Mammogram, right breast, MLO view. 49-year-old patient.
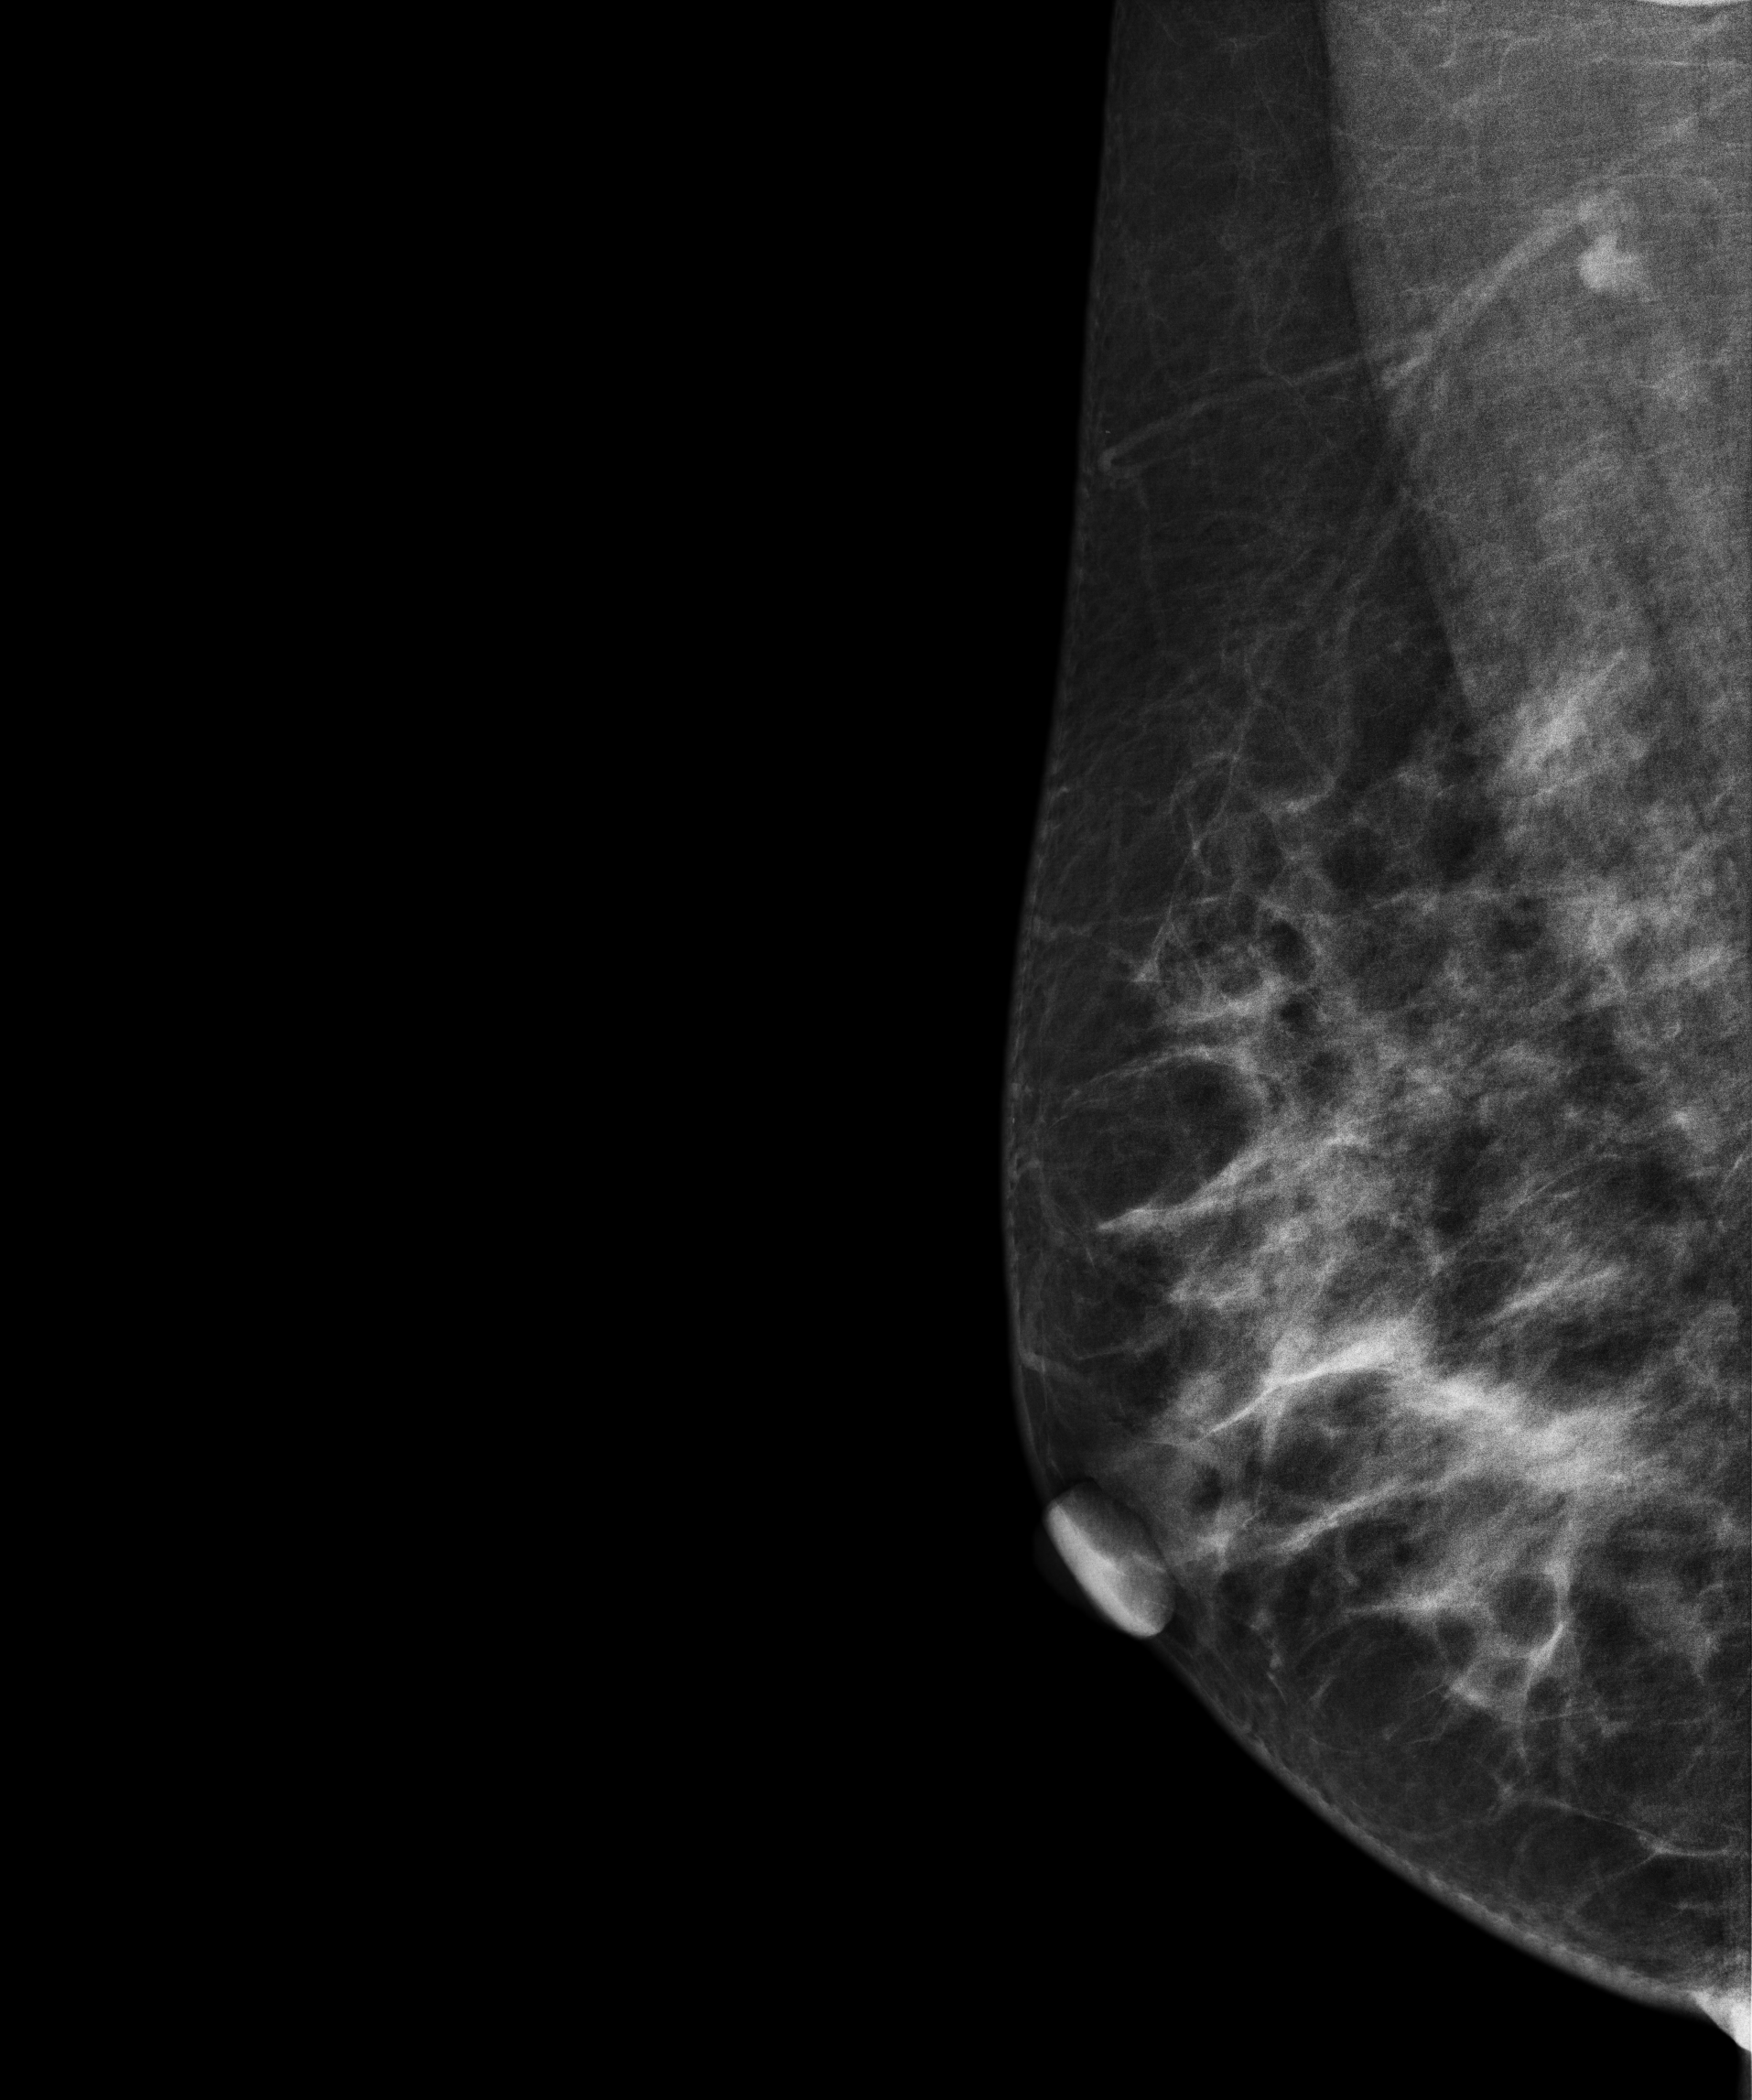
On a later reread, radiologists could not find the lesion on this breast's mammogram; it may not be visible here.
This breast has a mass, pathology-confirmed benign.